Cranio-caudal mammogram of the right breast. 32-year-old patient.
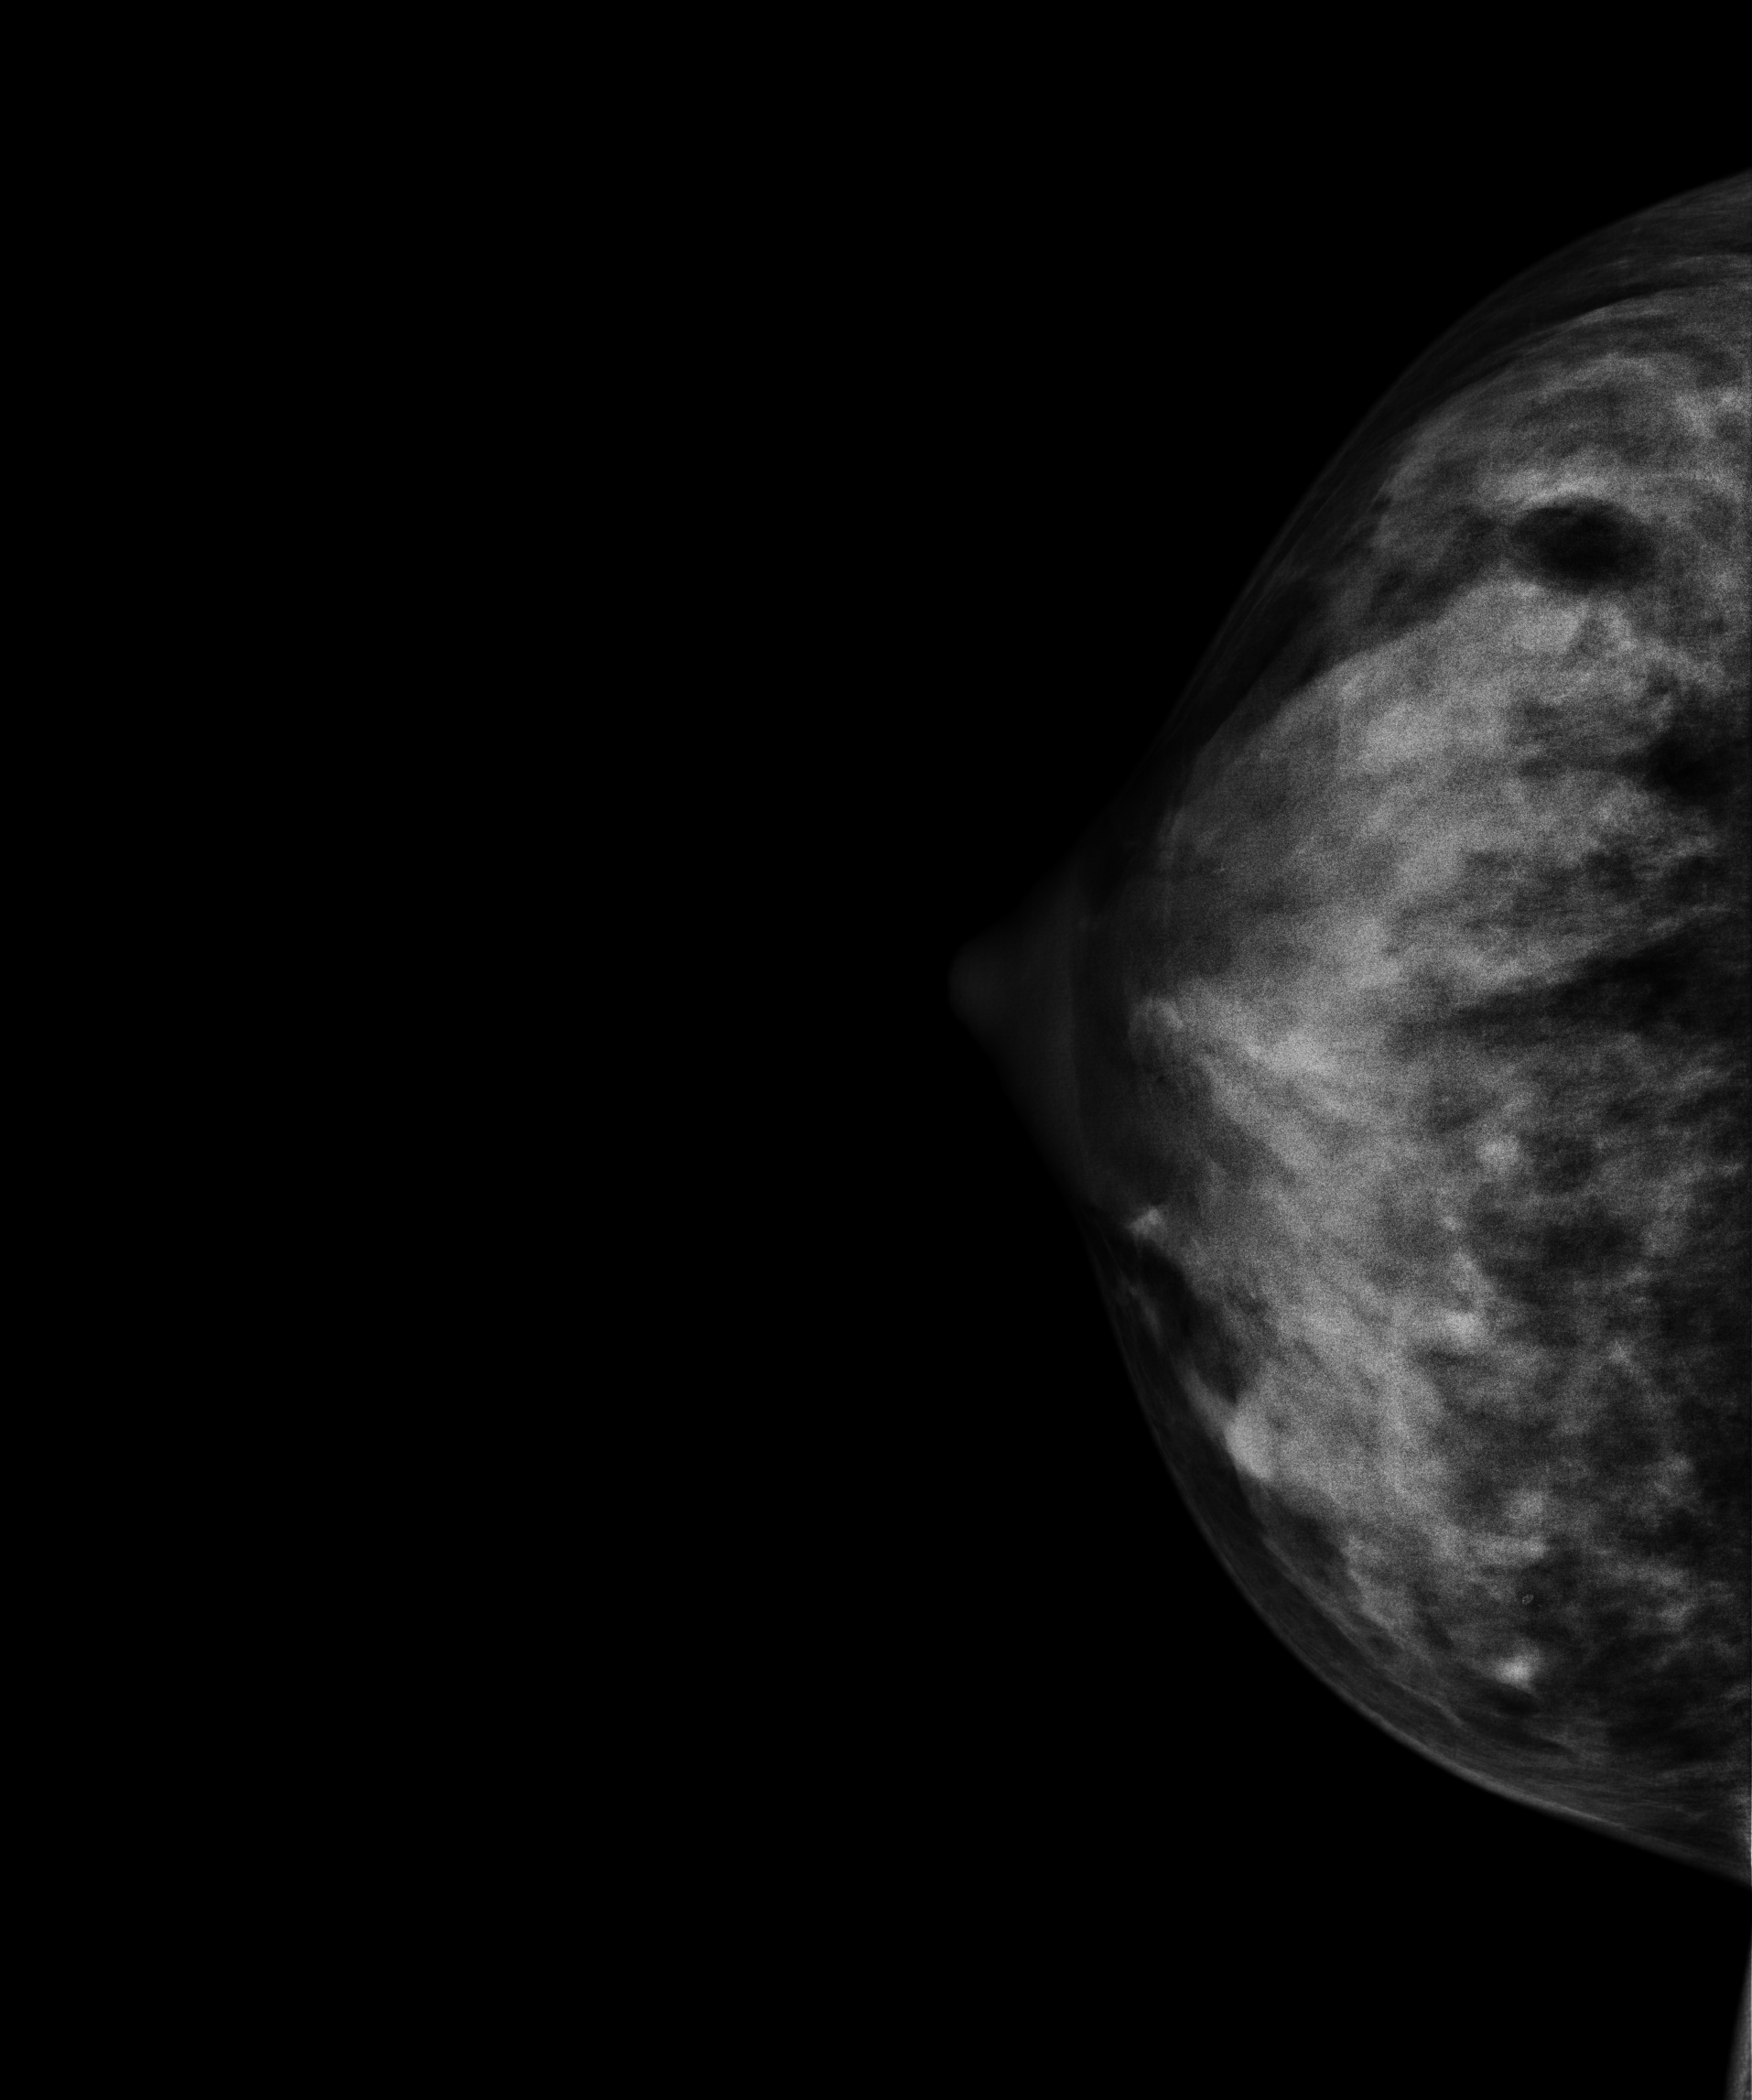
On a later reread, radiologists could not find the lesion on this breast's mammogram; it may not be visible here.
This breast has a mass, biopsy-confirmed benign.